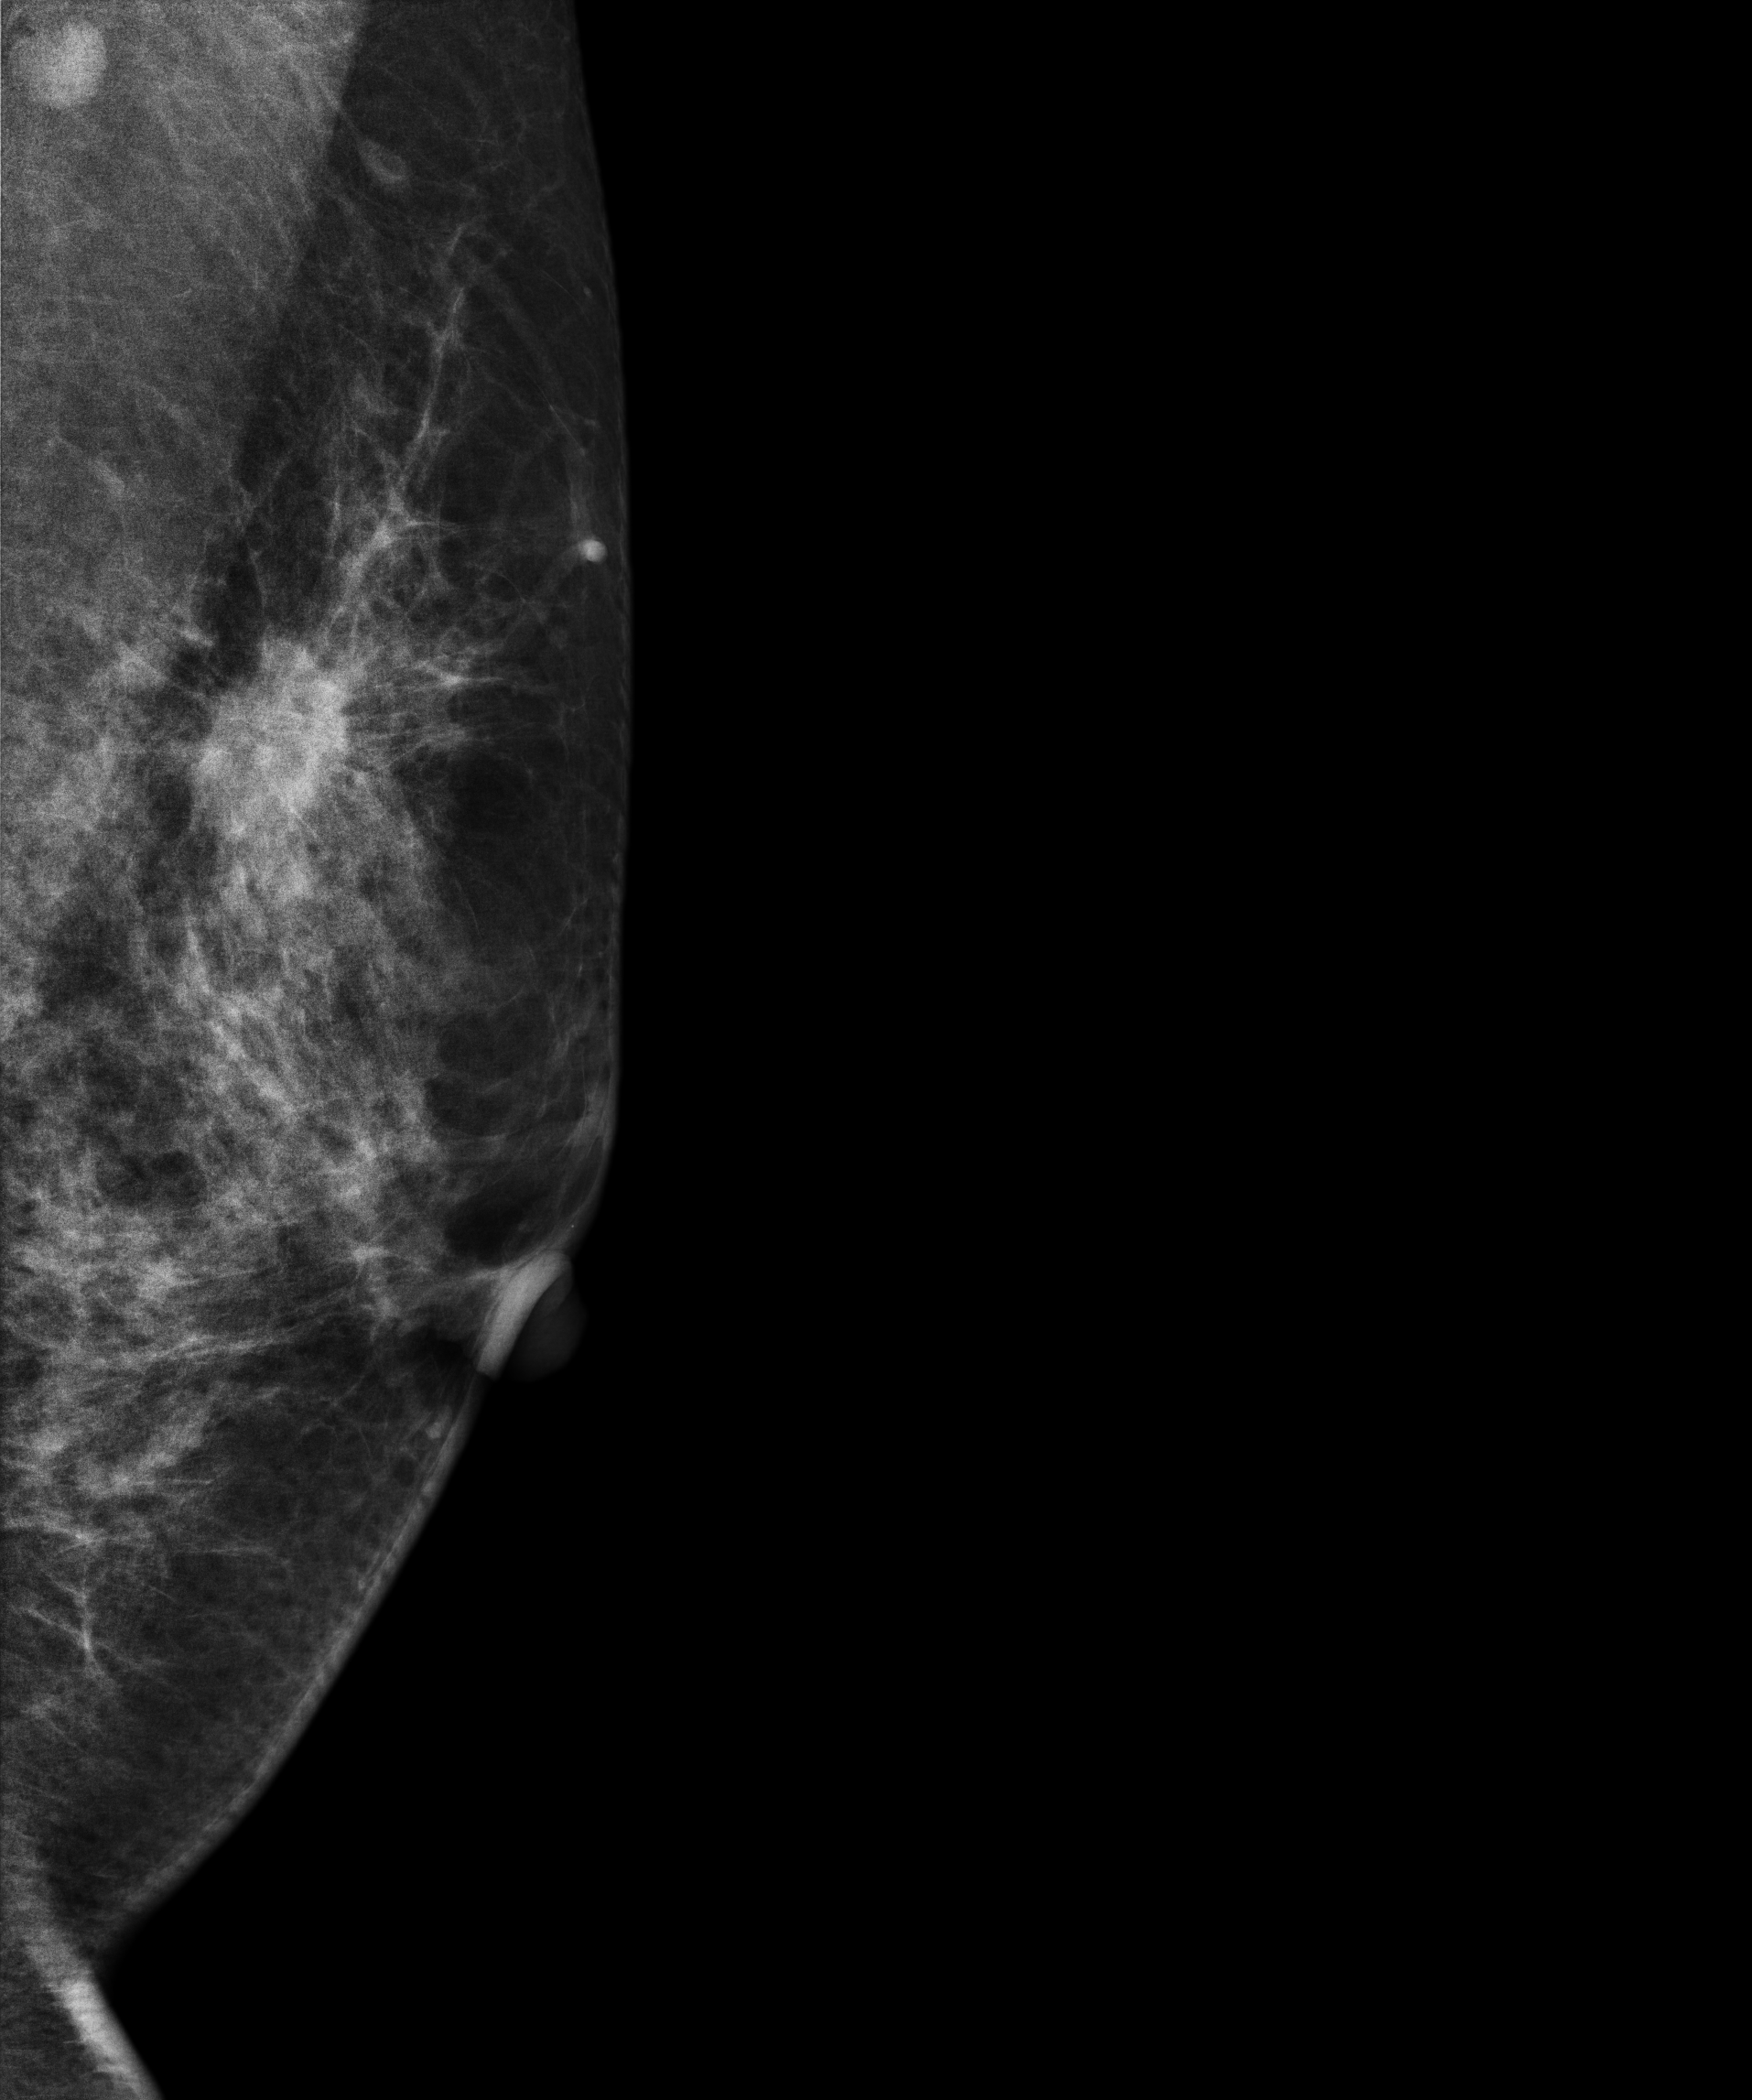
MLO mammogram of the left breast. 48-year-old patient.
This breast has a mass, biopsy-proven malignant. Molecular subtype: luminal B.